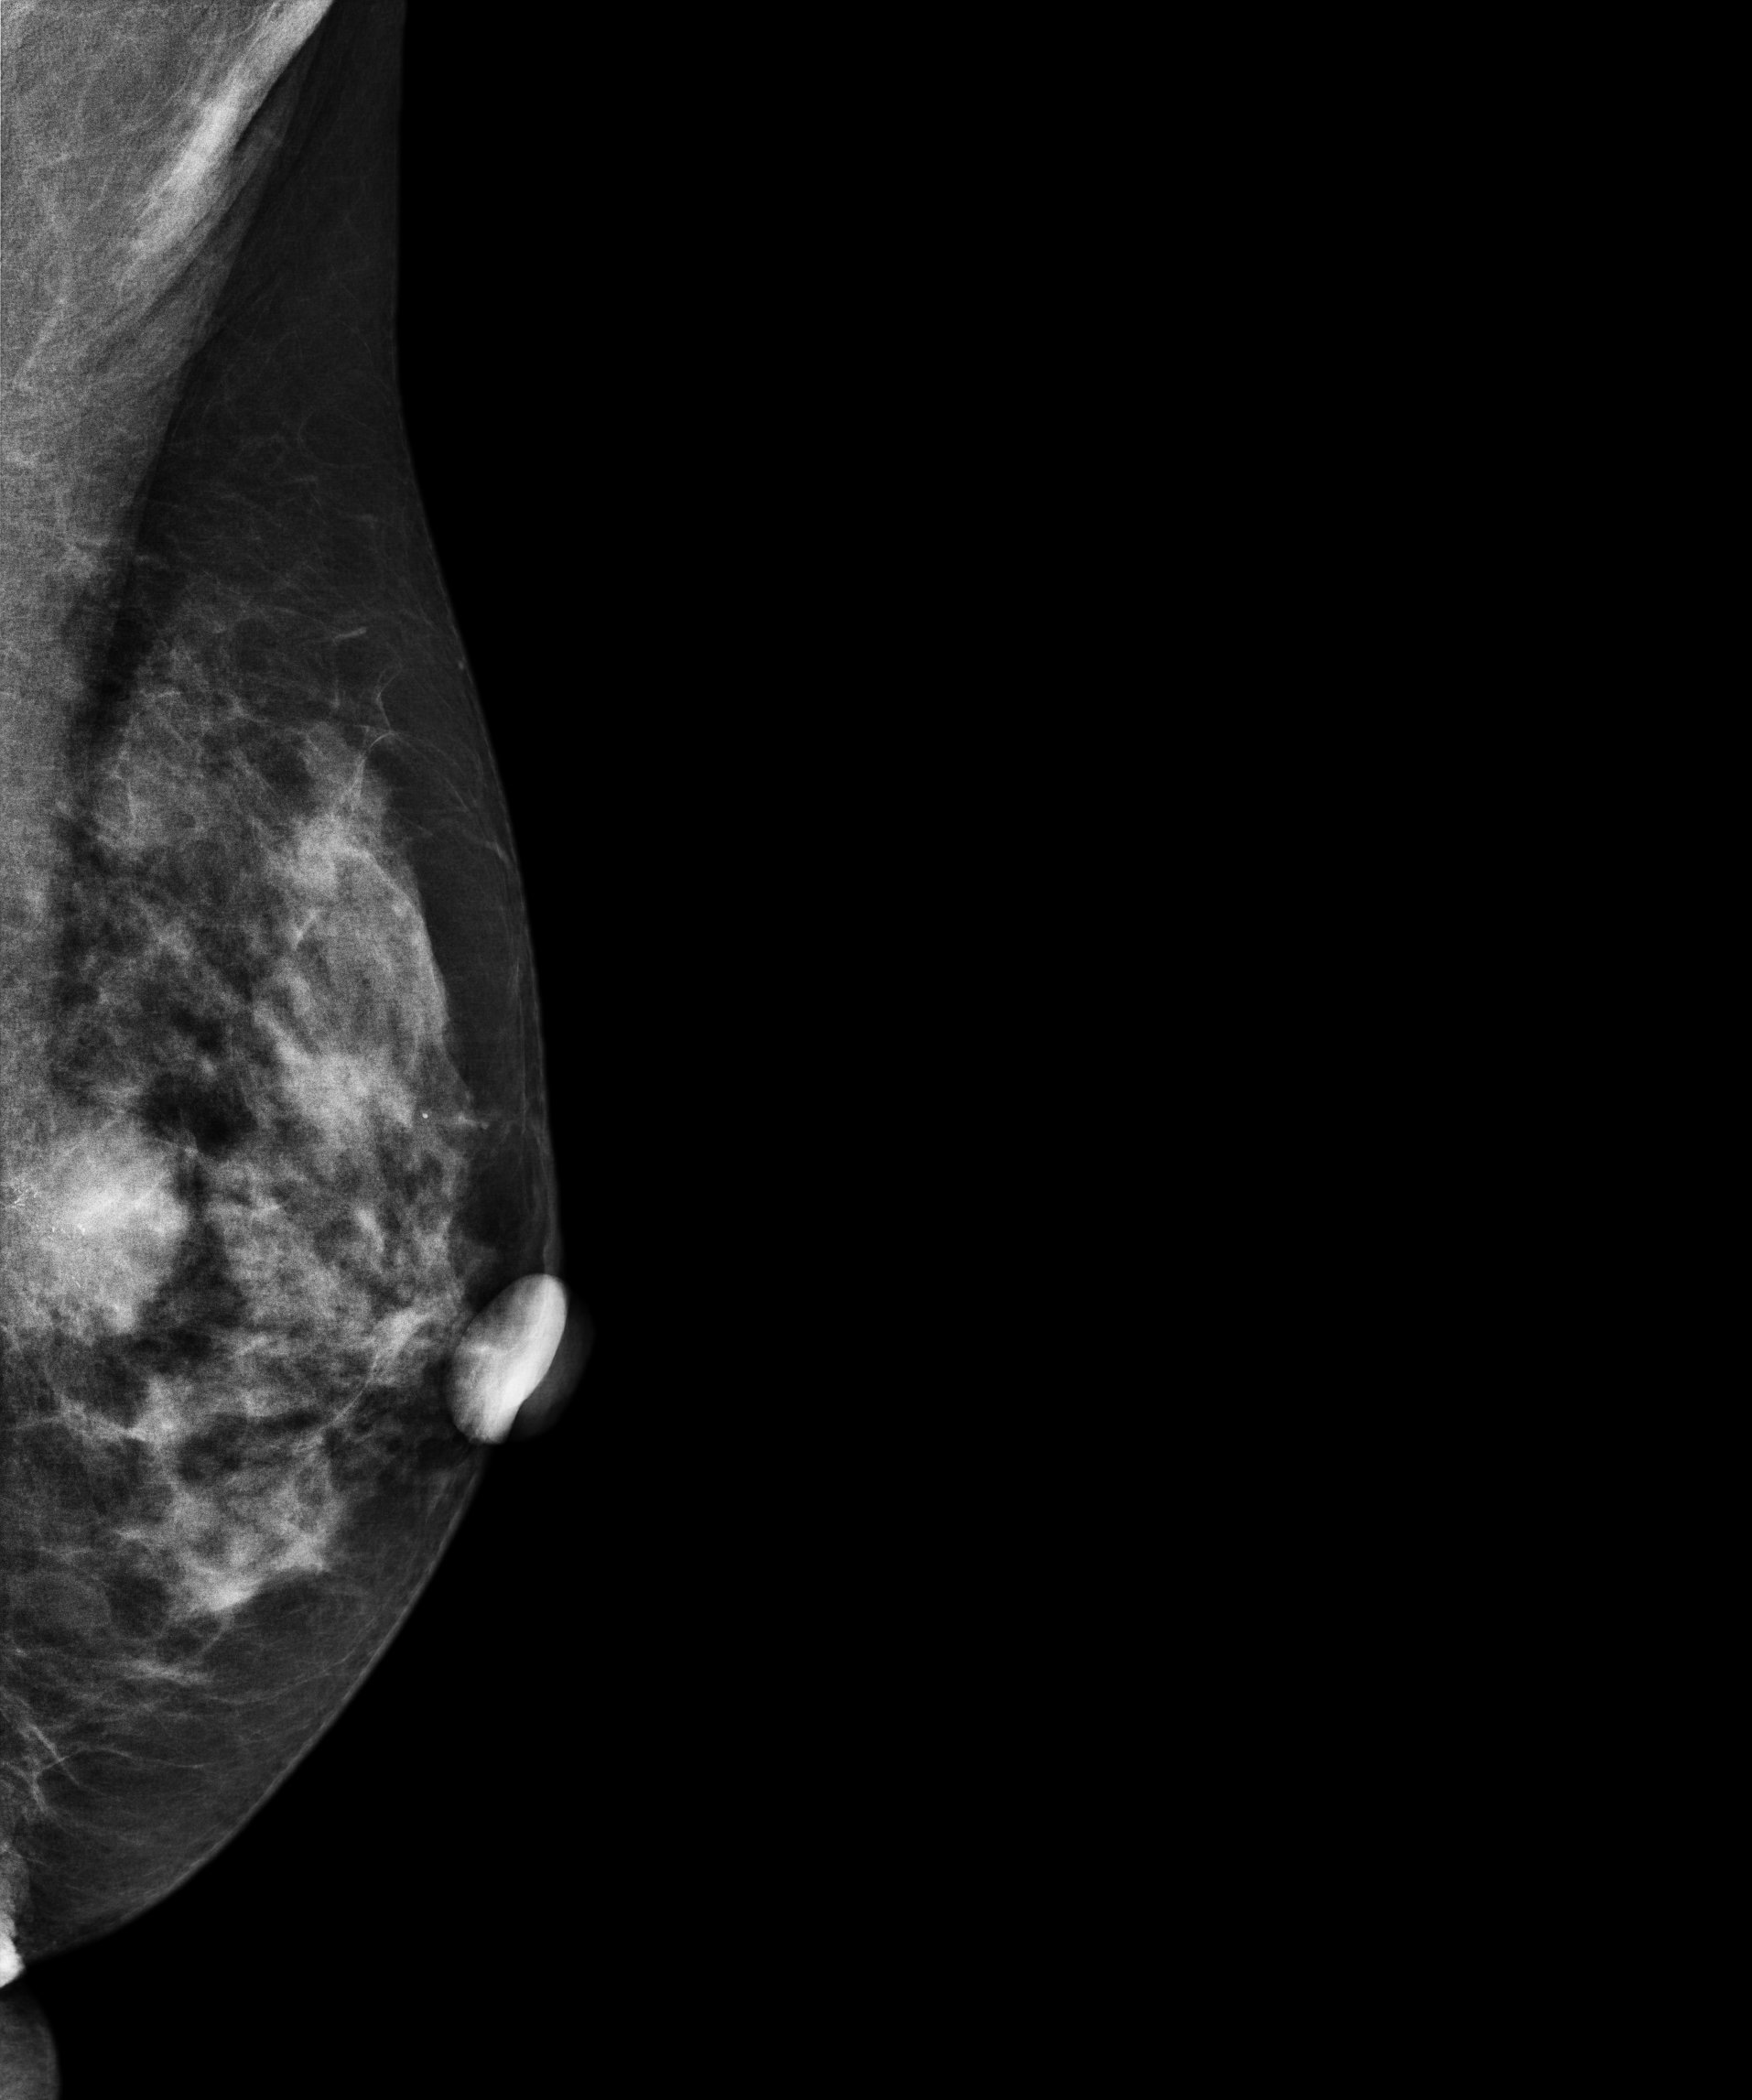
Mammogram — left medio-lateral oblique. 48 y/o patient.
This breast has a mass and calcifications, biopsy-proven malignant. Molecular subtype: luminal B.